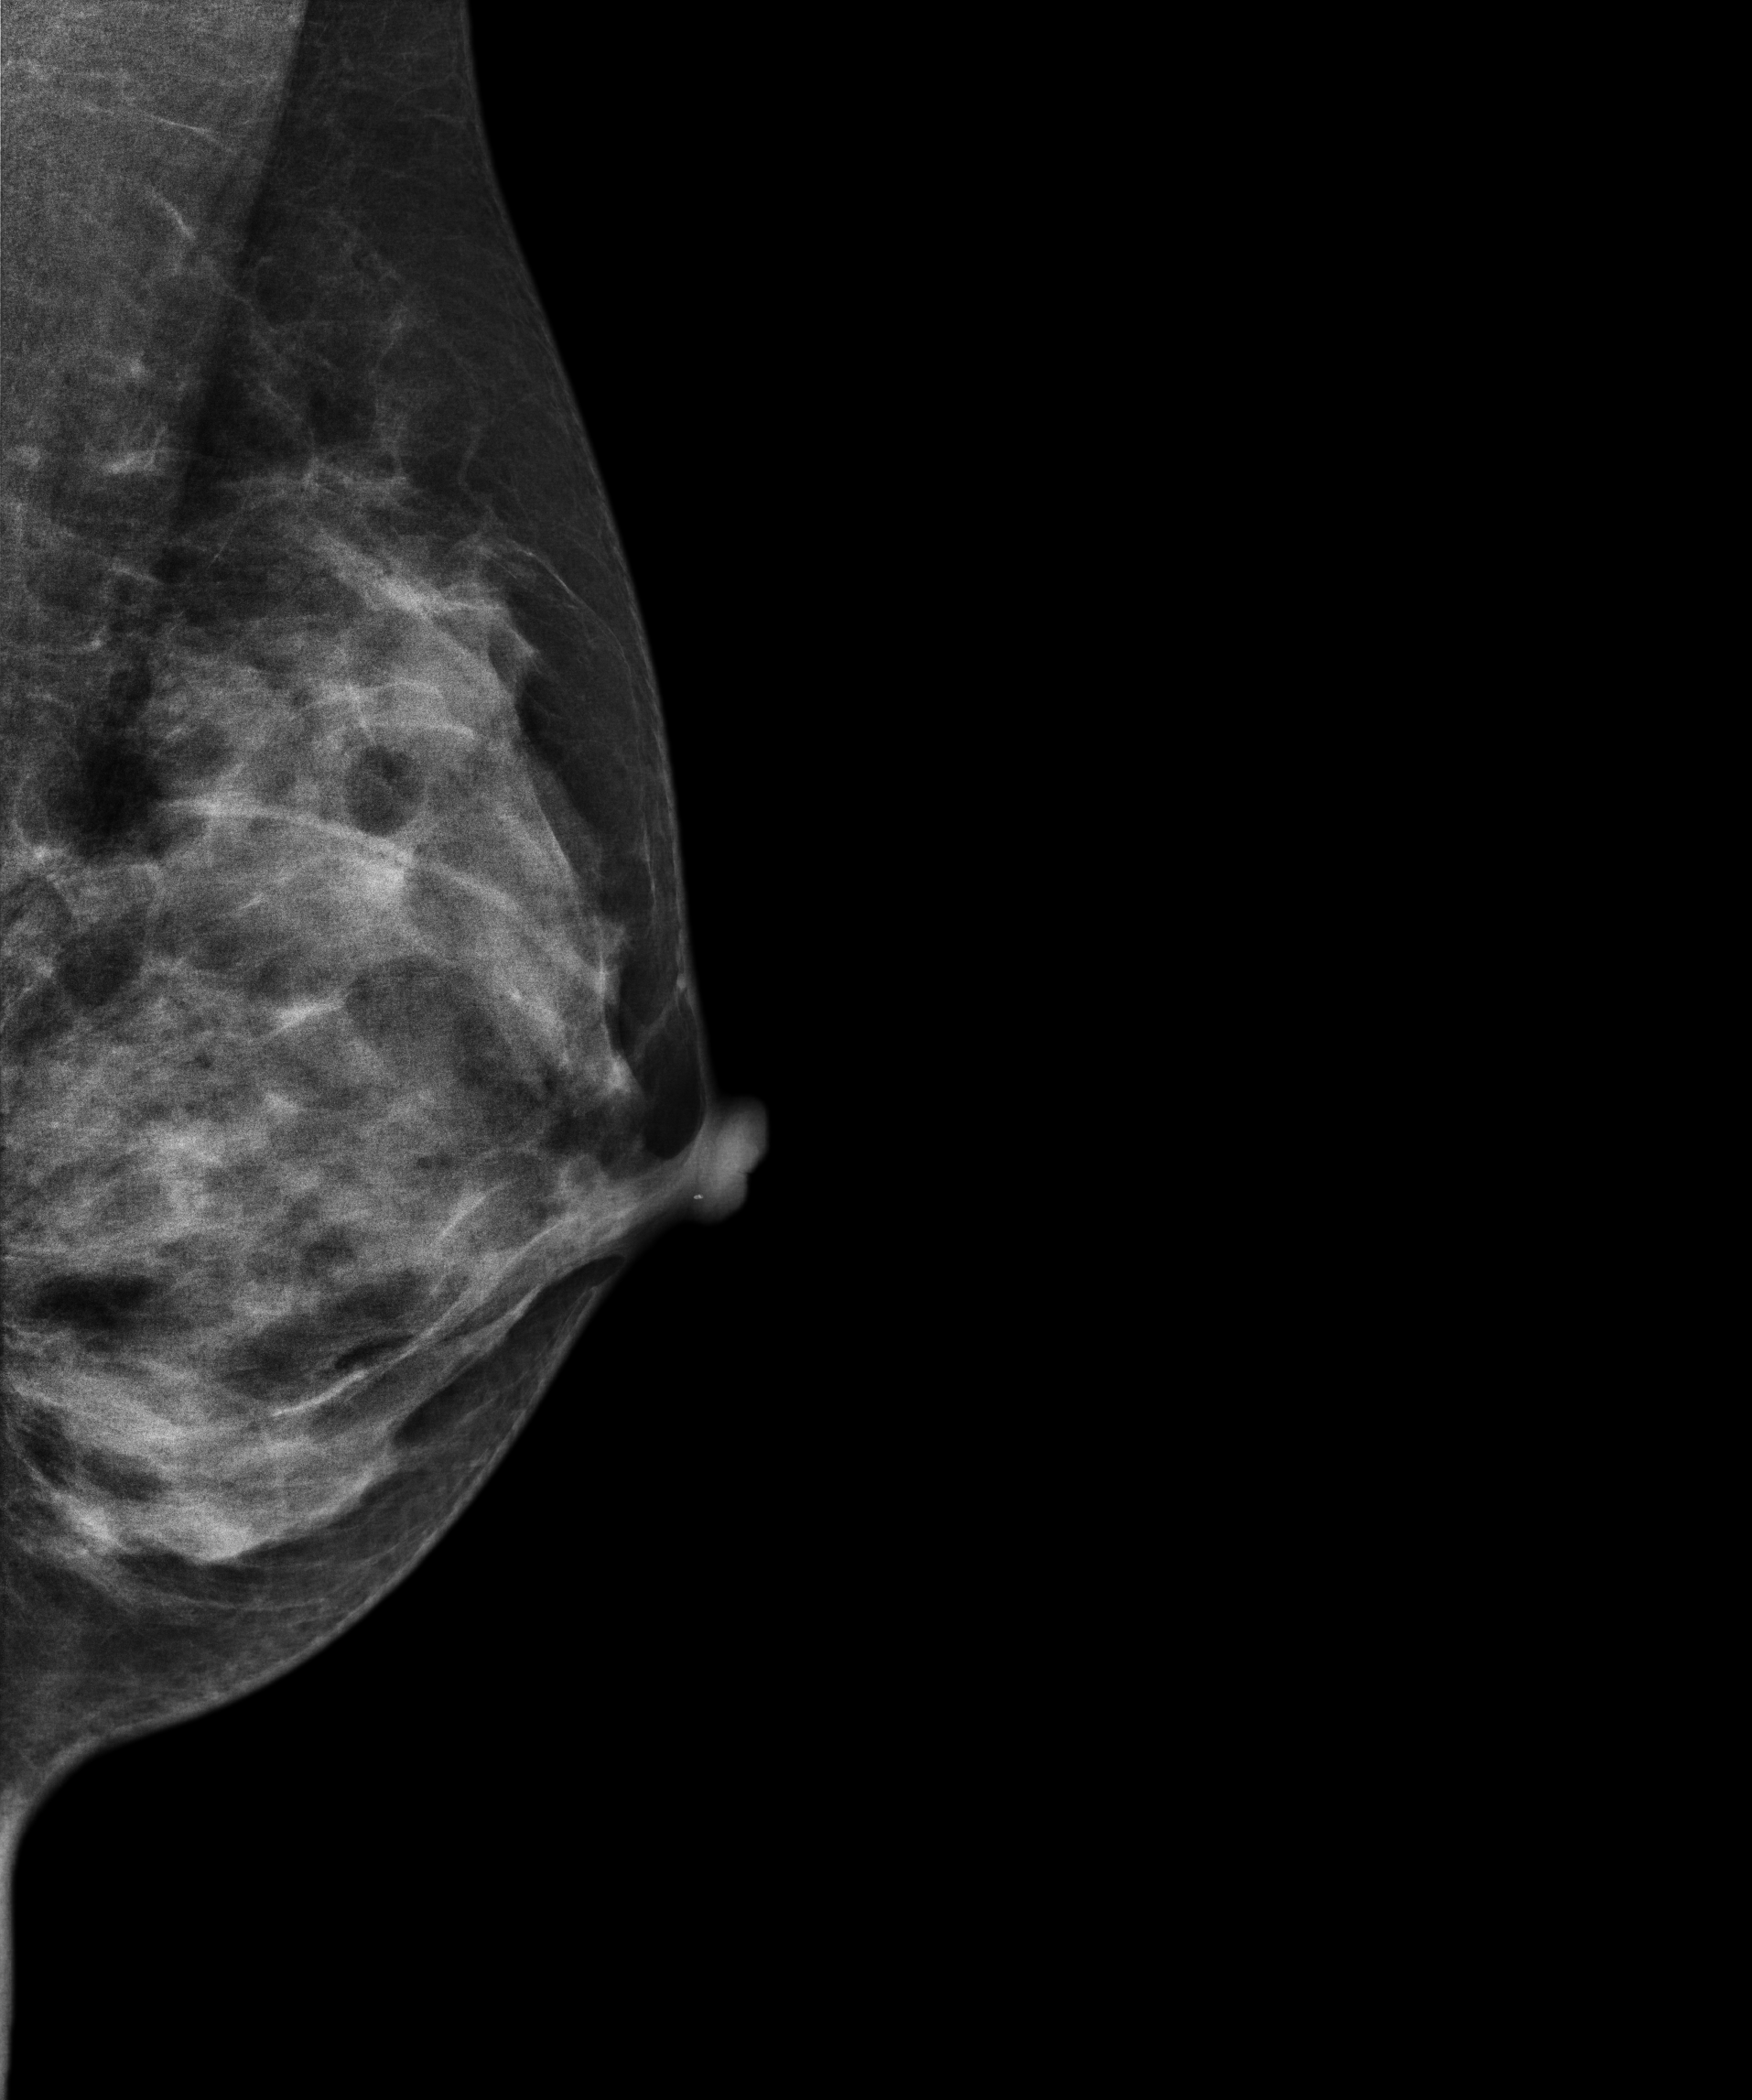
Digital mammography. Left breast, MLO projection. 38-year-old patient.
Contralateral breast — no documented abnormality on this side.